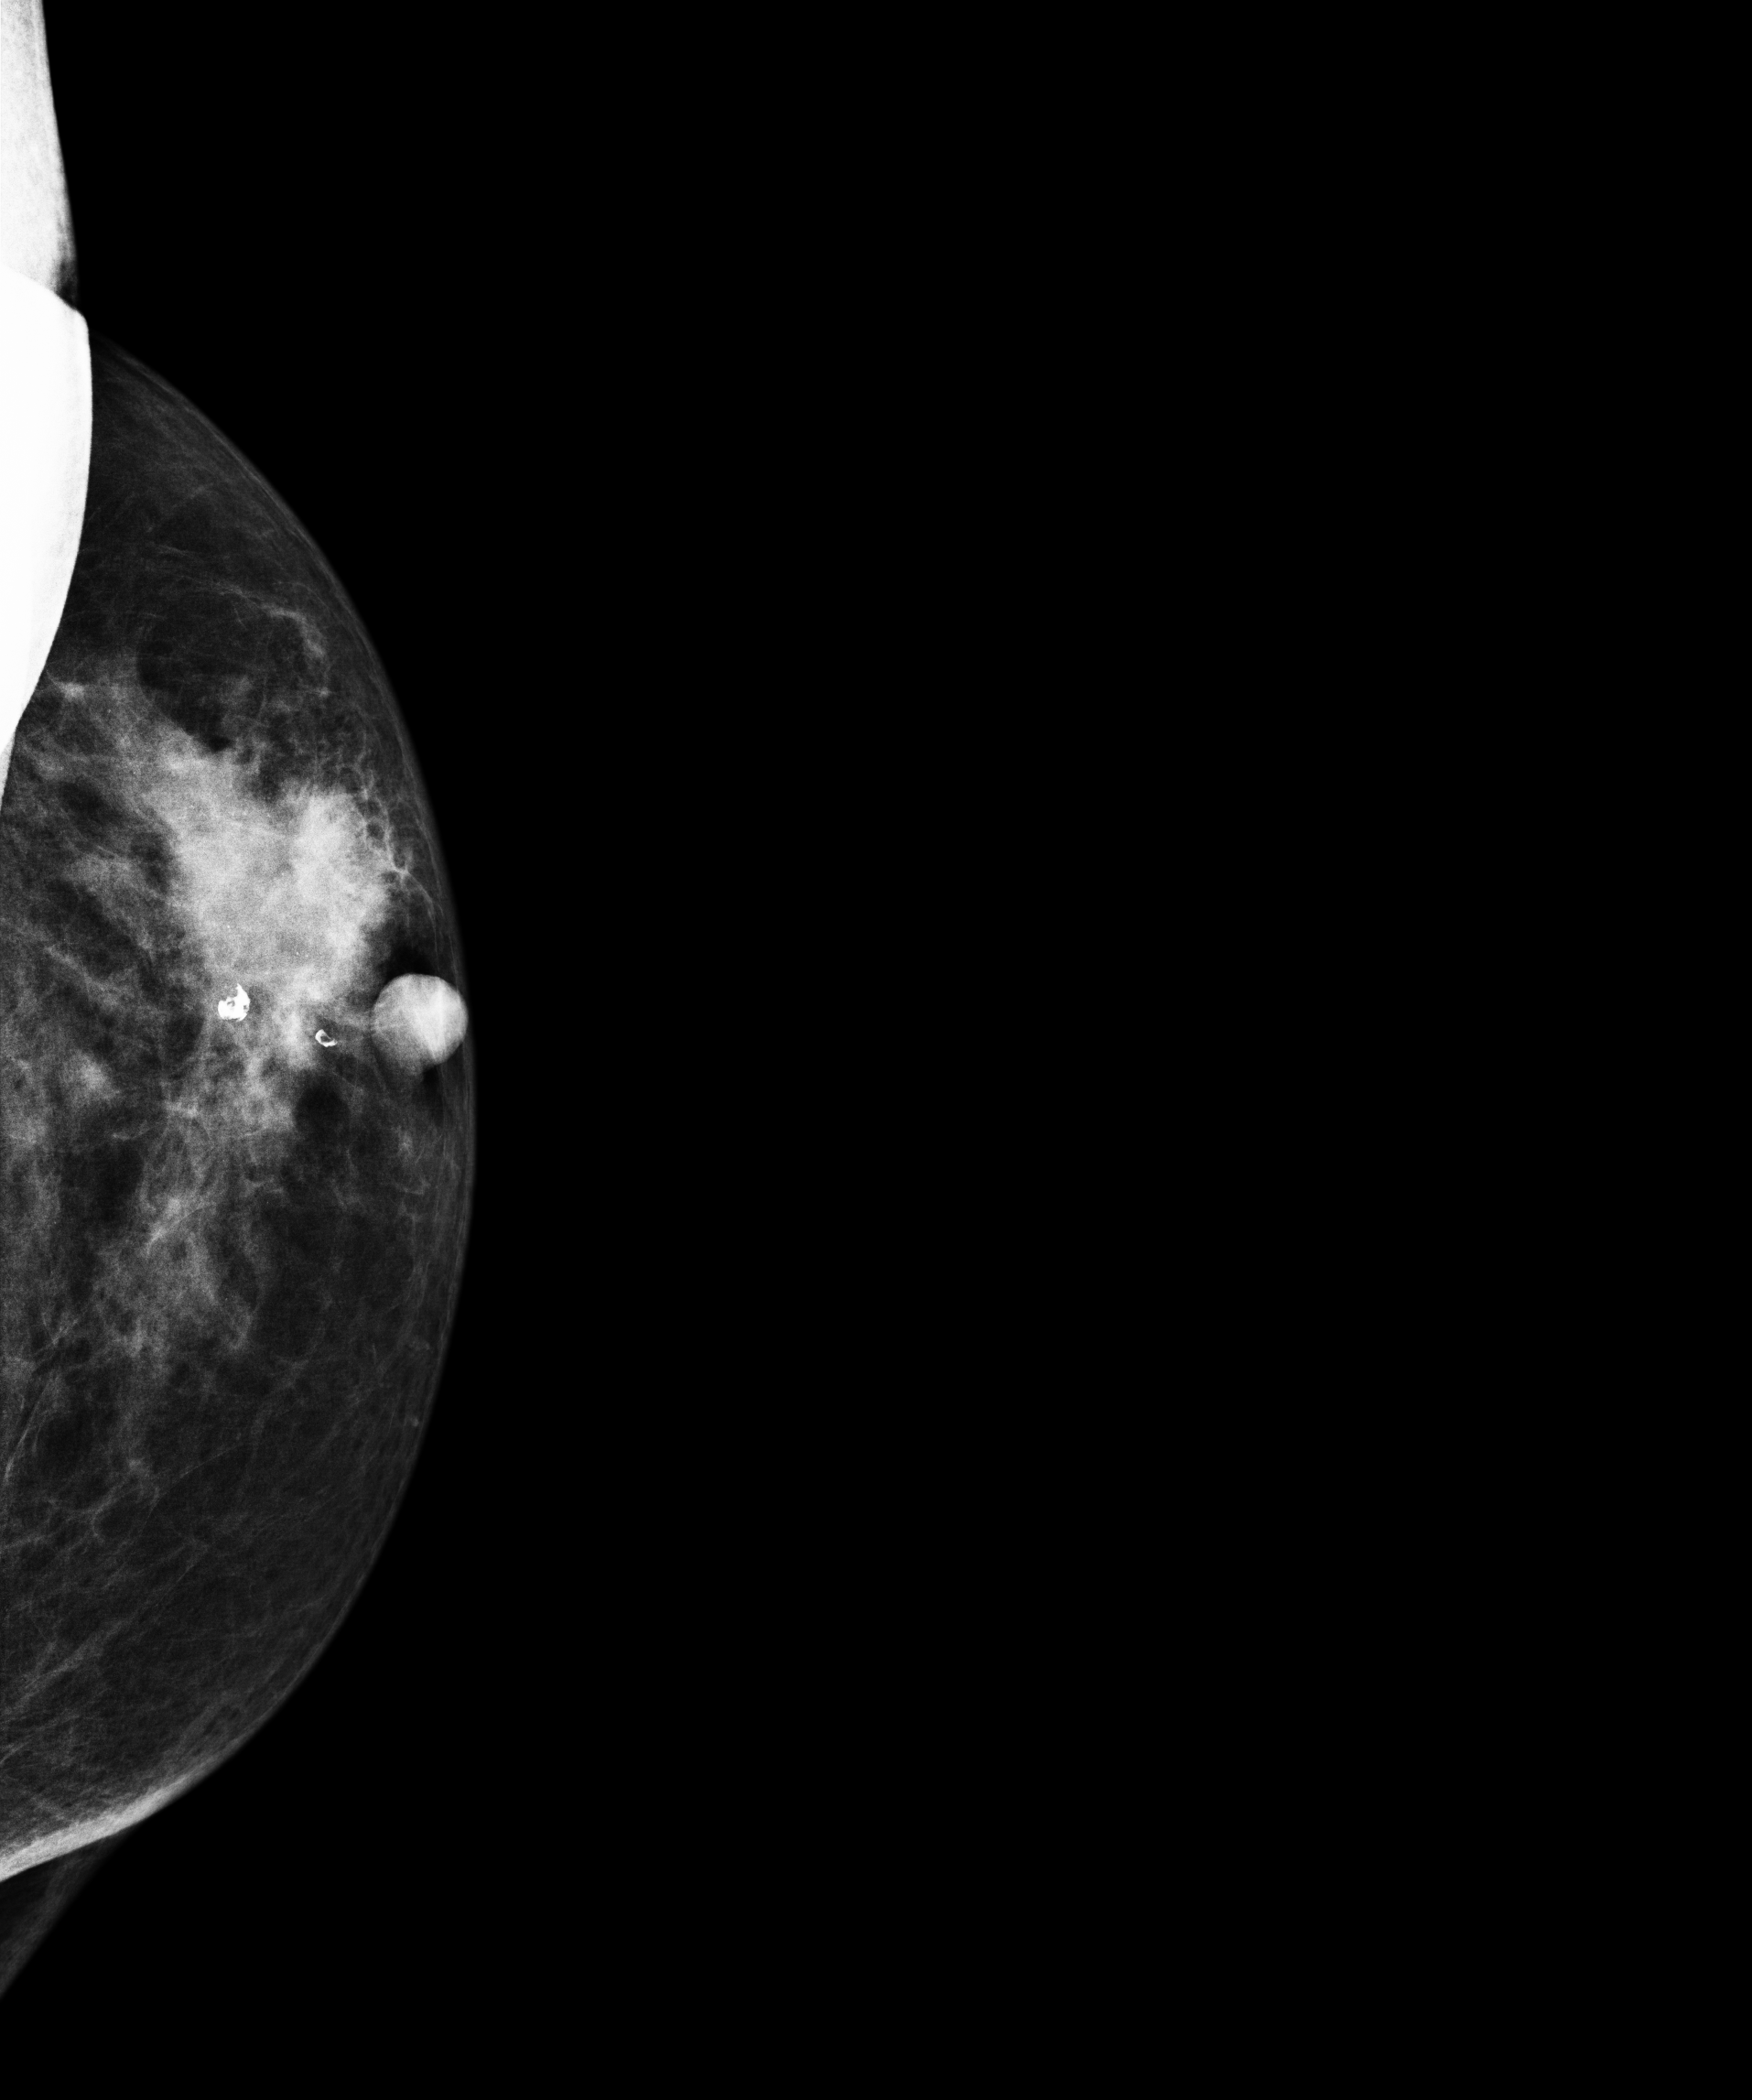
Mammogram, left breast, CC view. Patient age 62.
This breast has a mass and calcifications, histologically confirmed malignant.